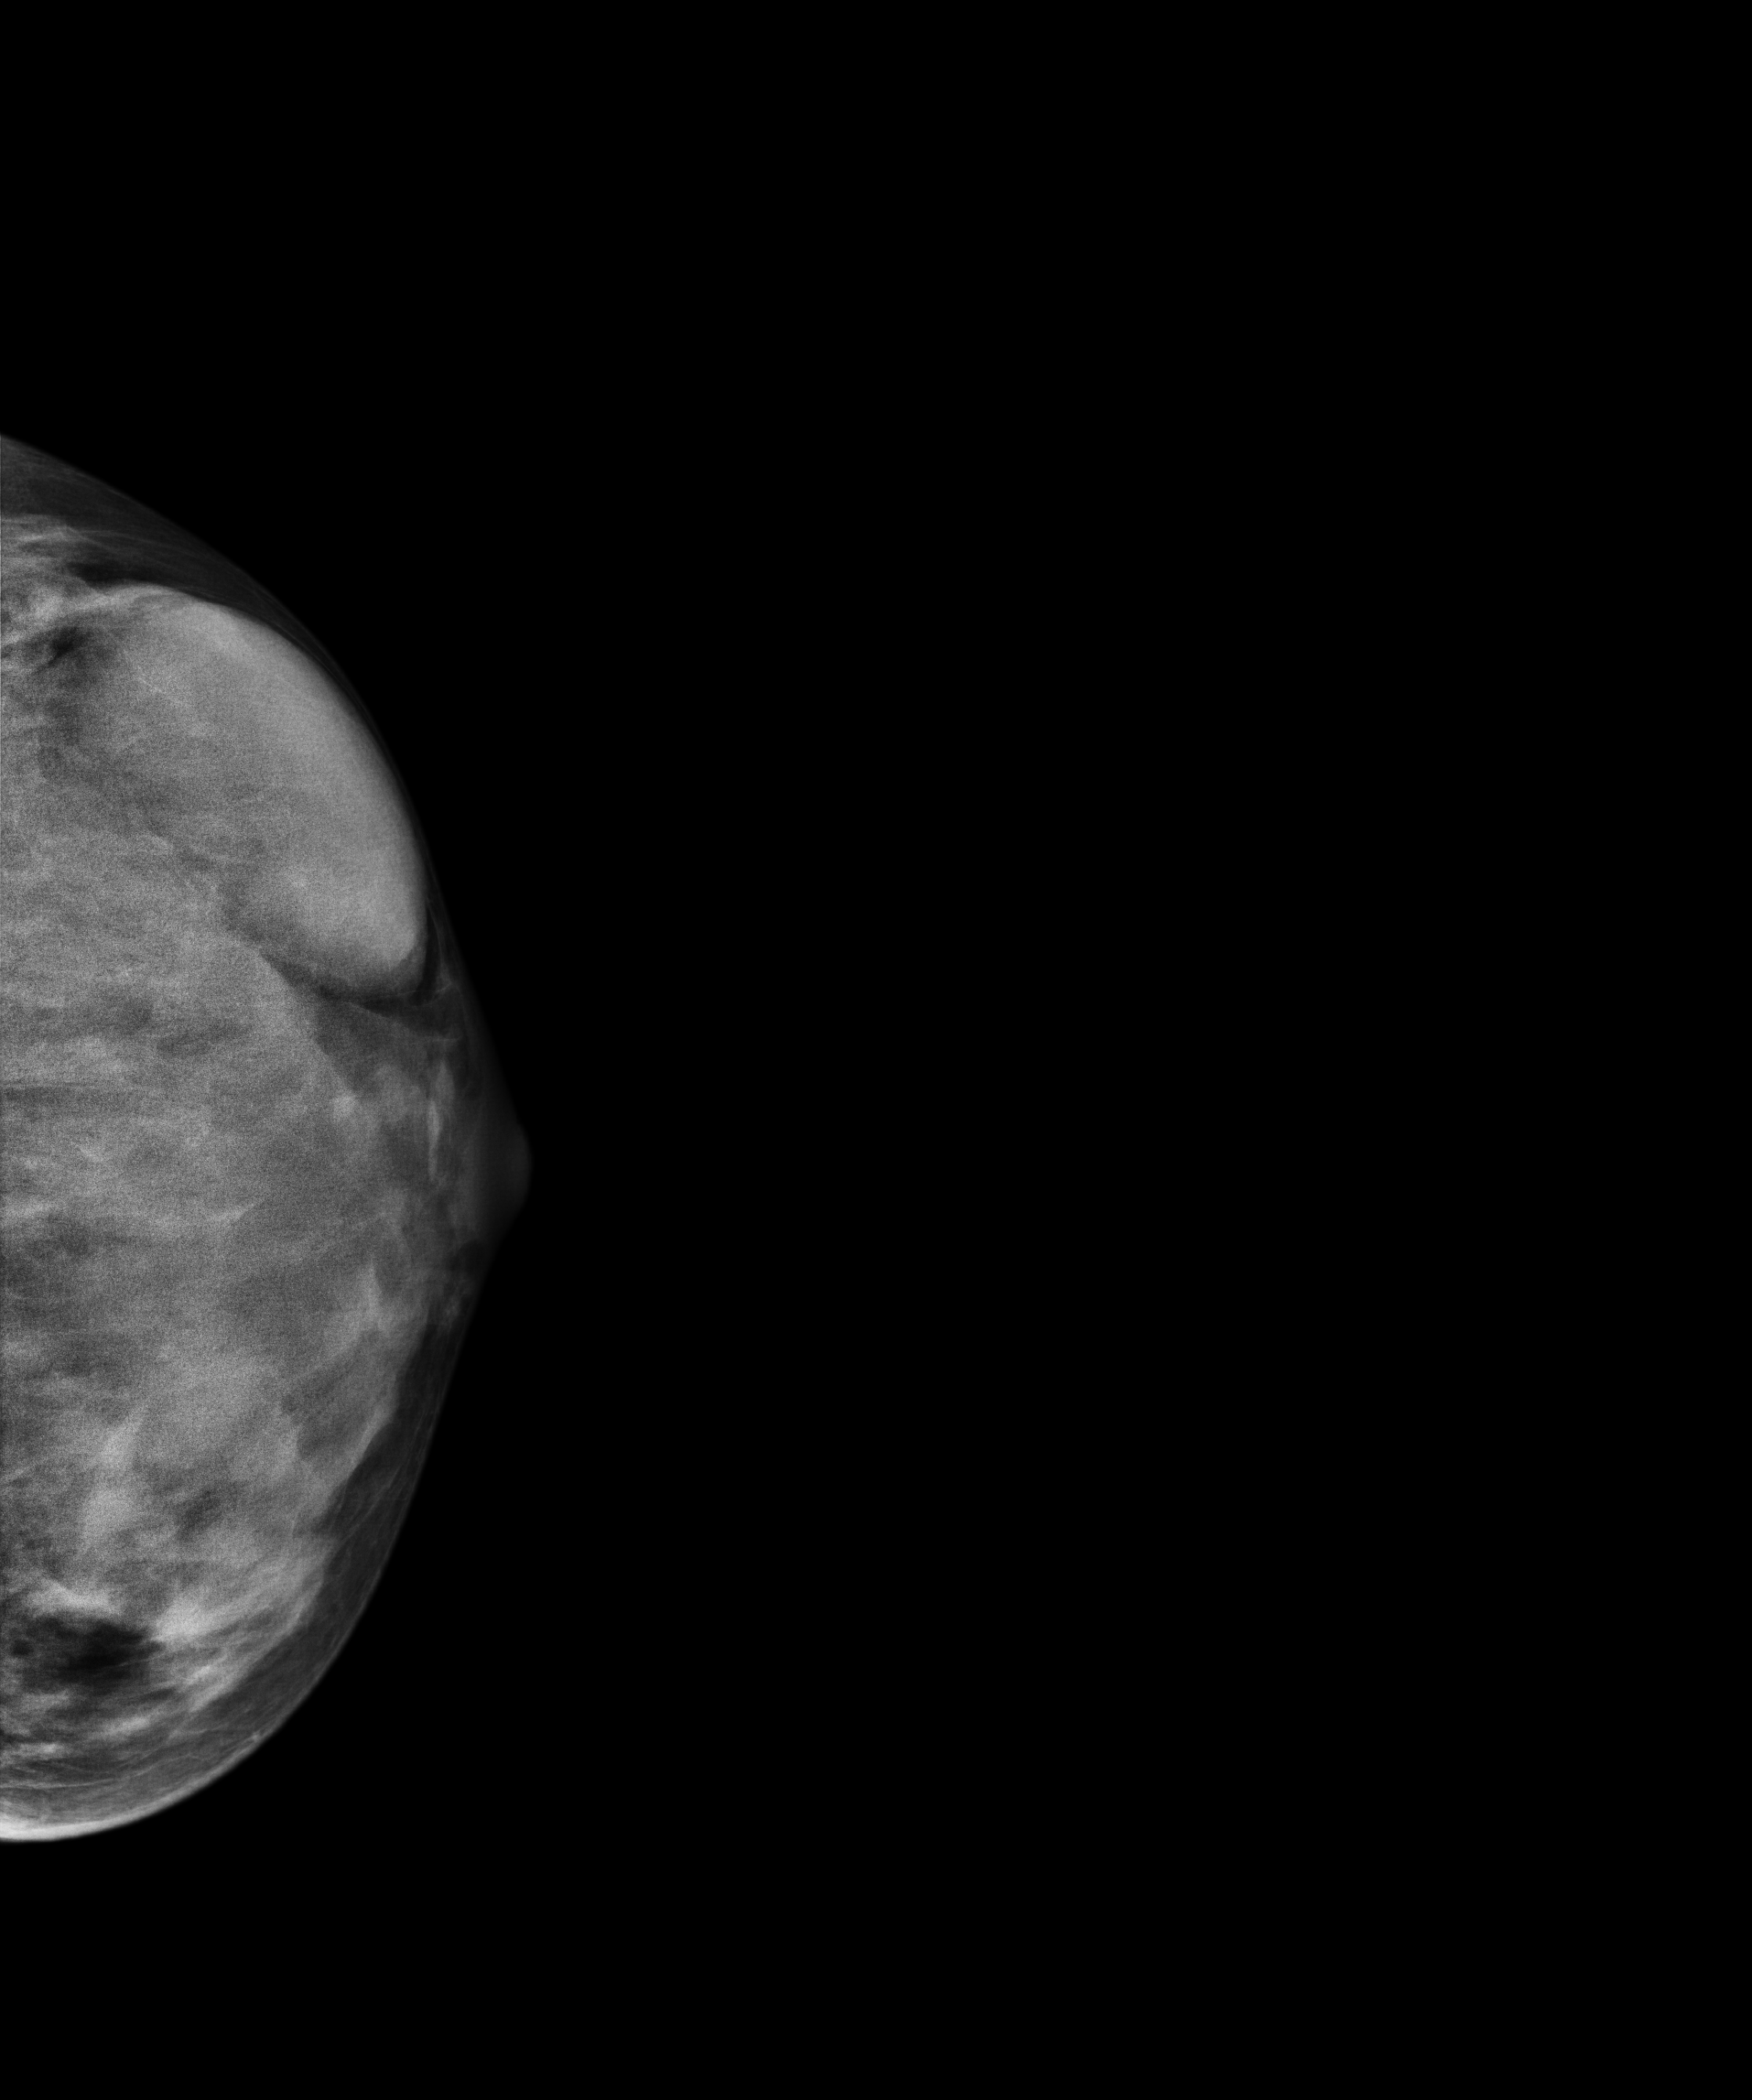
Mammogram, left breast, cranio-caudal view. 17 y/o patient.
This breast has a mass, biopsy-confirmed benign.